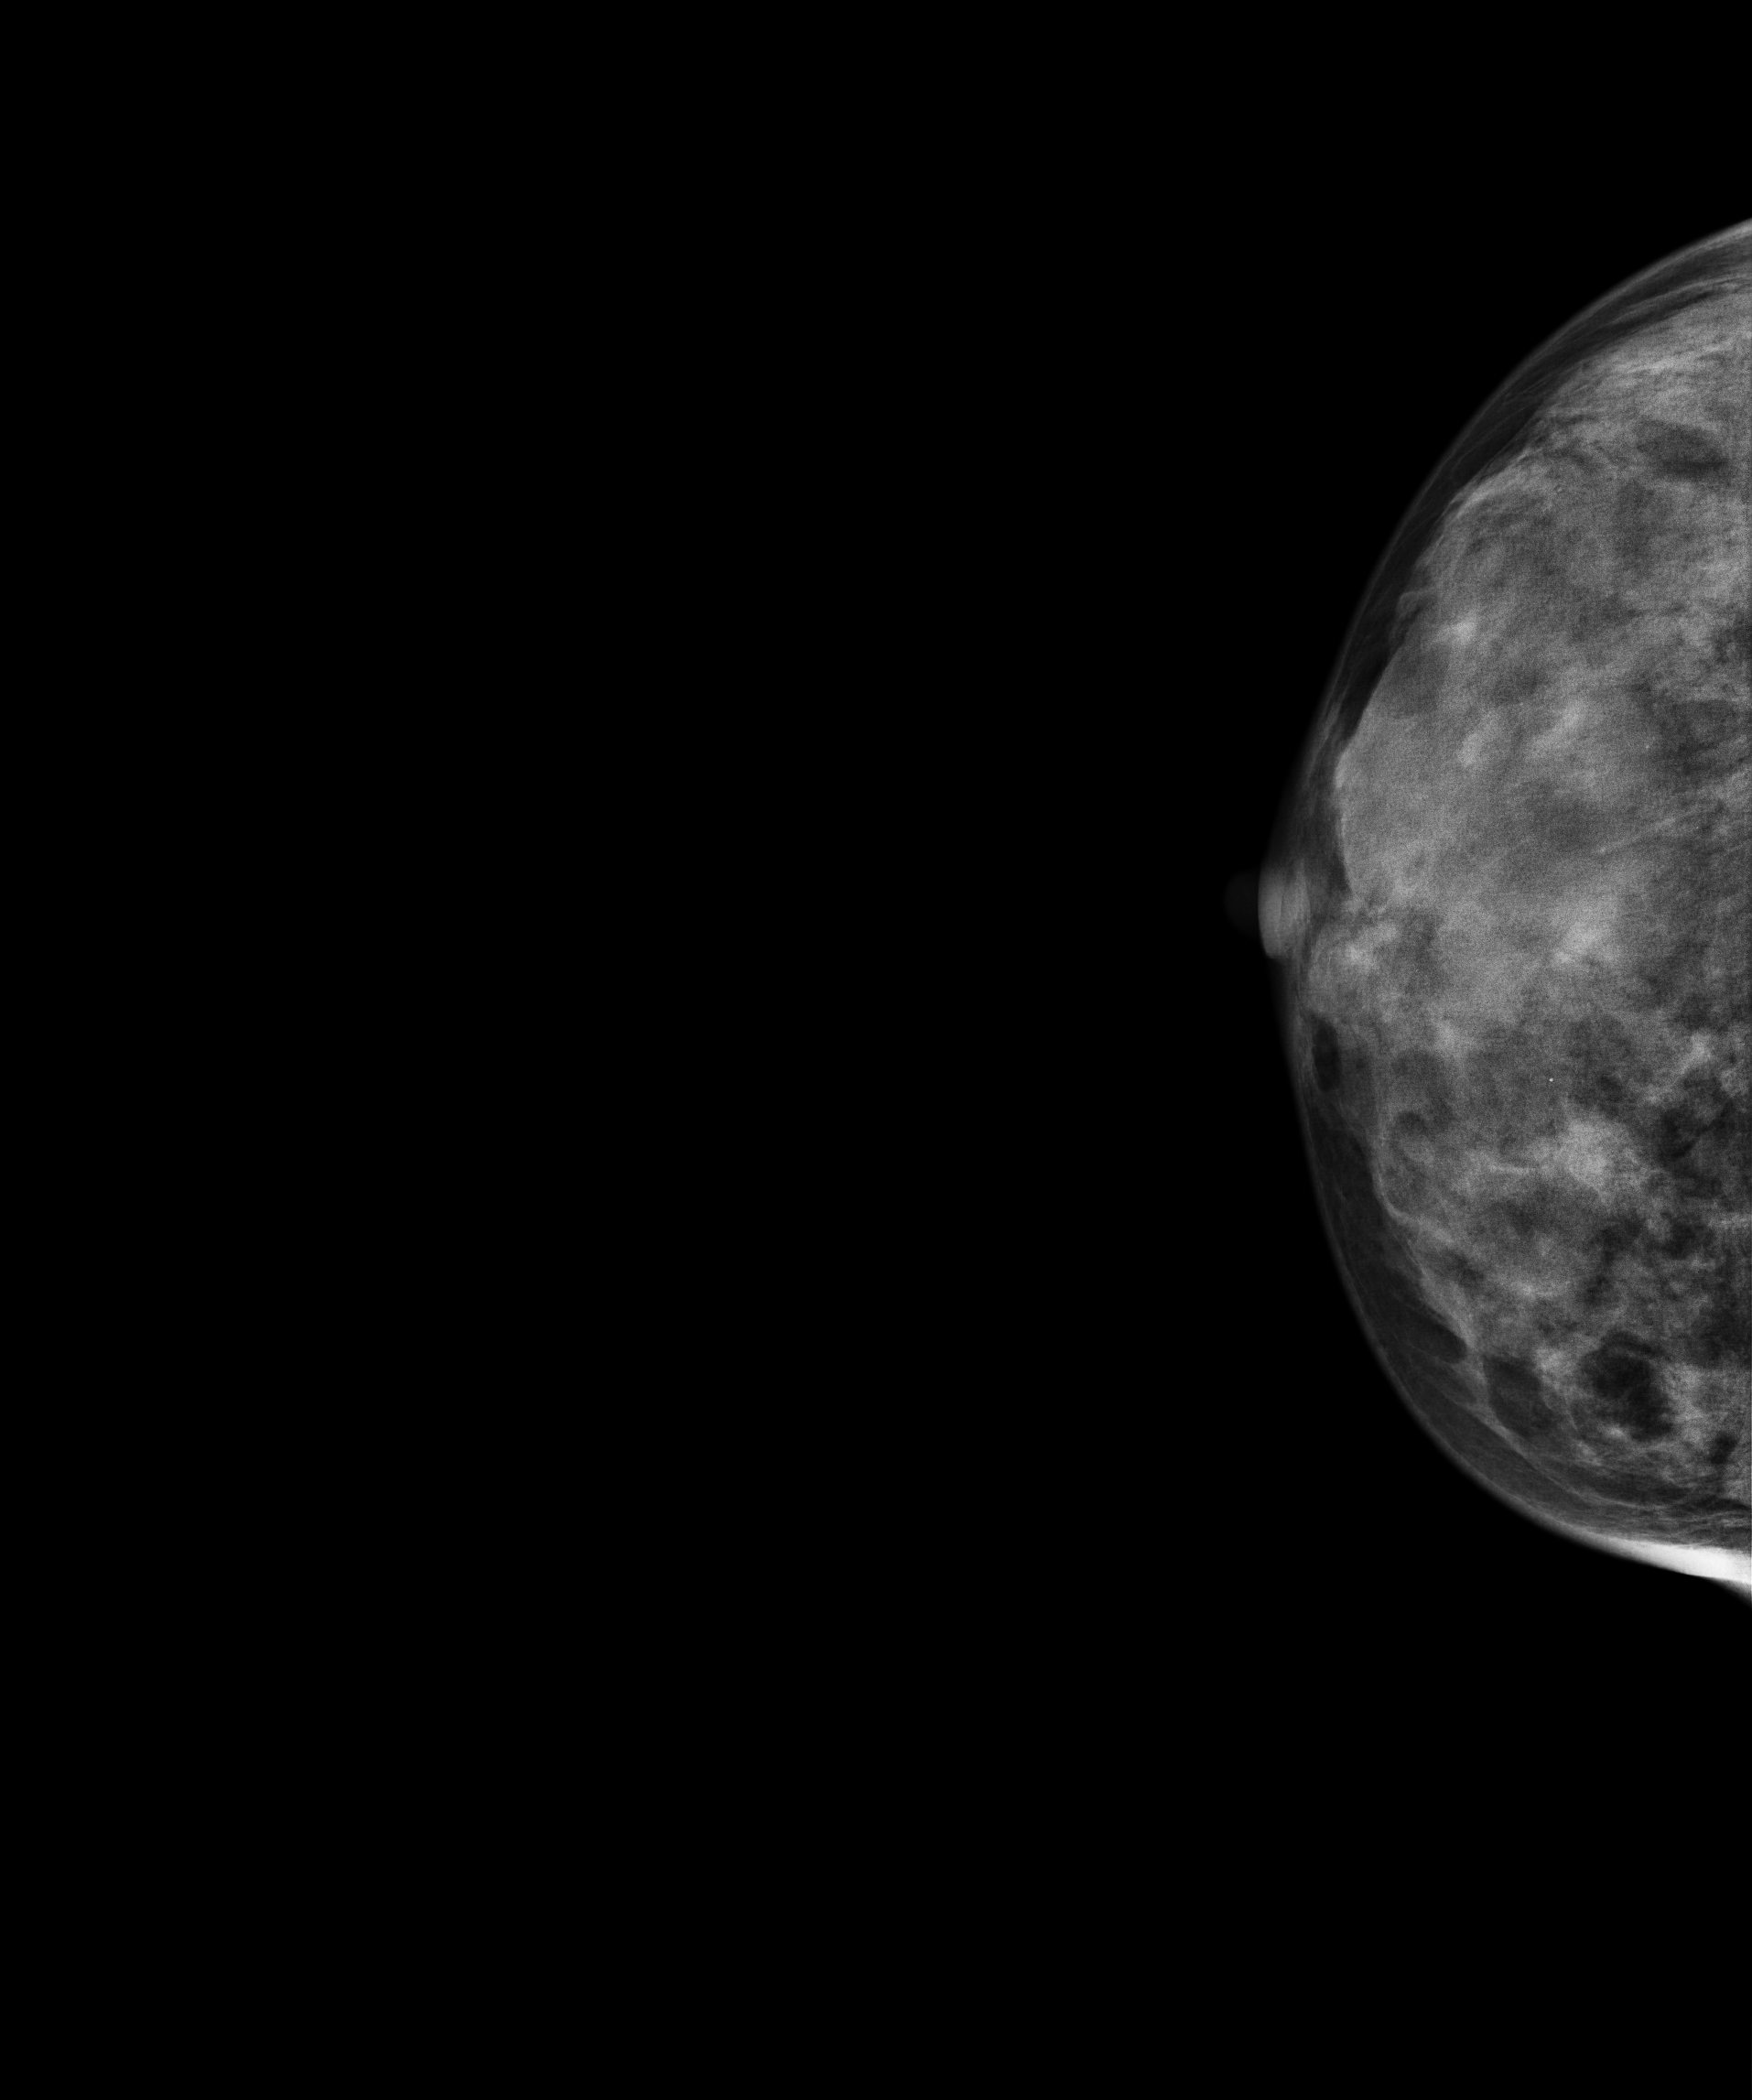
Mammogram — right cranio-caudal. 26-year-old patient.
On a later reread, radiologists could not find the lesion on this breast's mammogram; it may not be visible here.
This breast has a mass and calcifications, biopsy-confirmed benign.